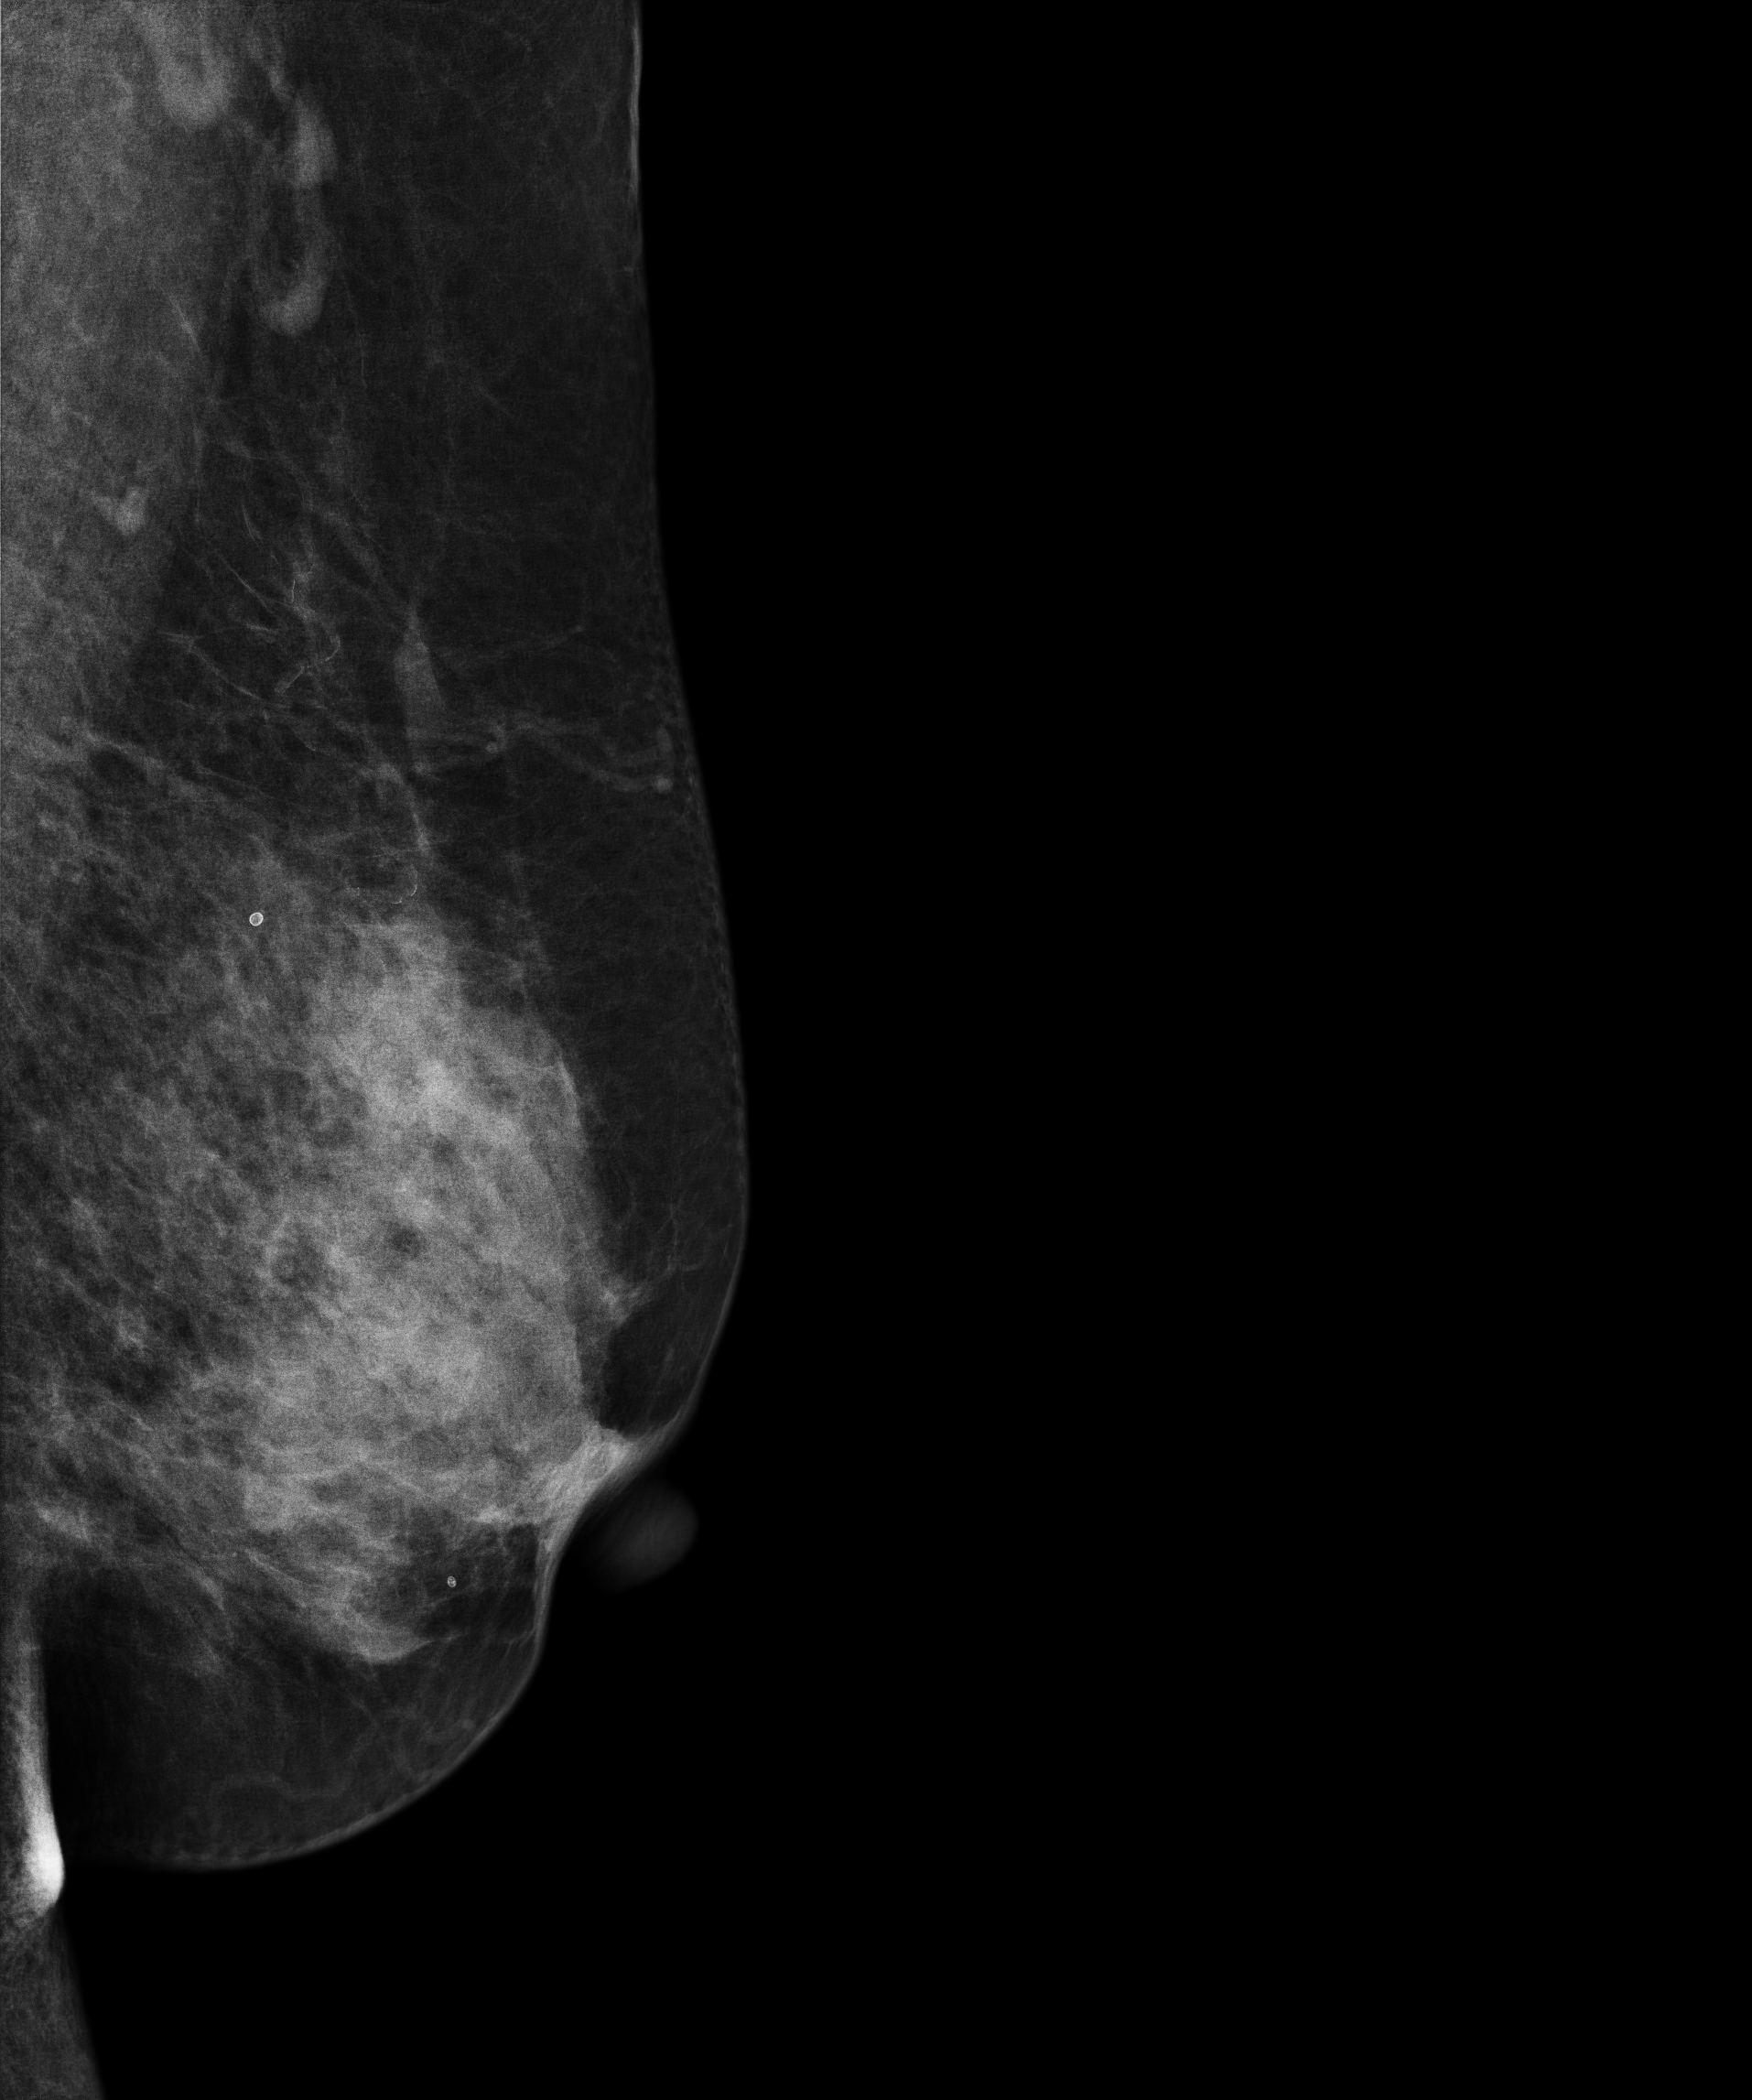
Left-breast mammogram, MLO. 63 y/o patient.
Contralateral breast — no documented abnormality on this side.